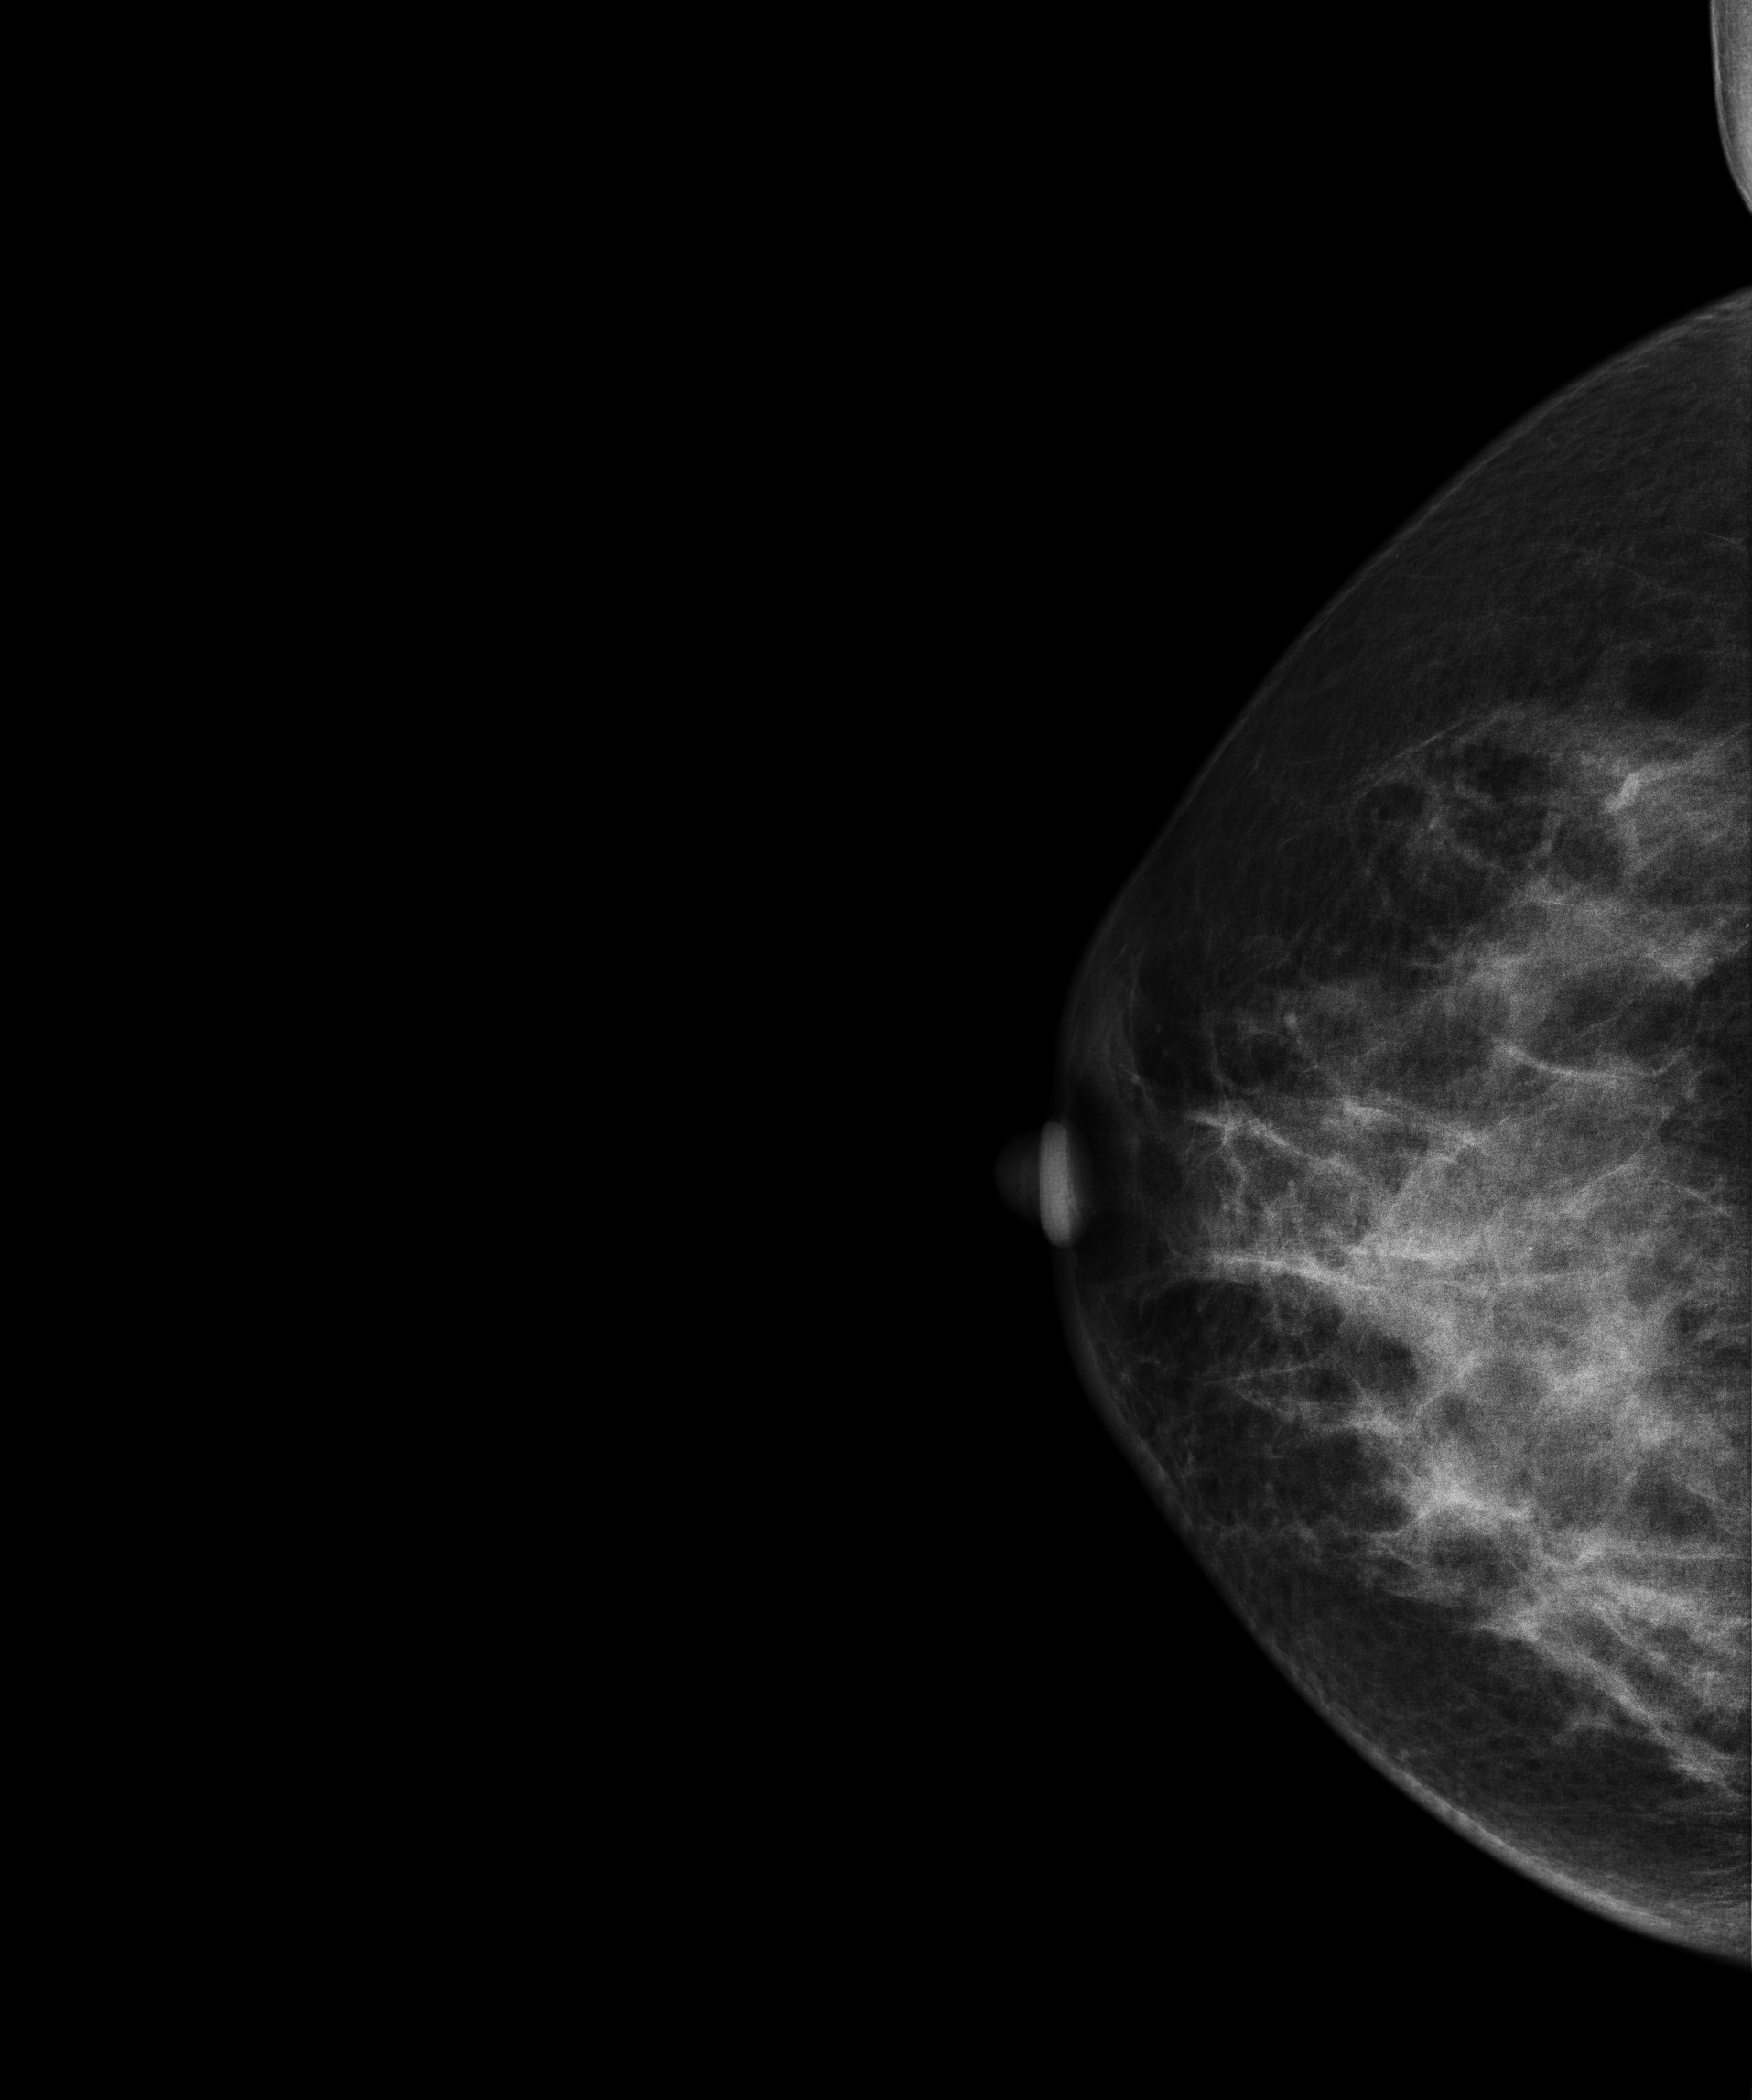
Digital mammography. Right breast, cranio-caudal projection. Patient age 48.
This breast has a mass, histologically confirmed malignant.